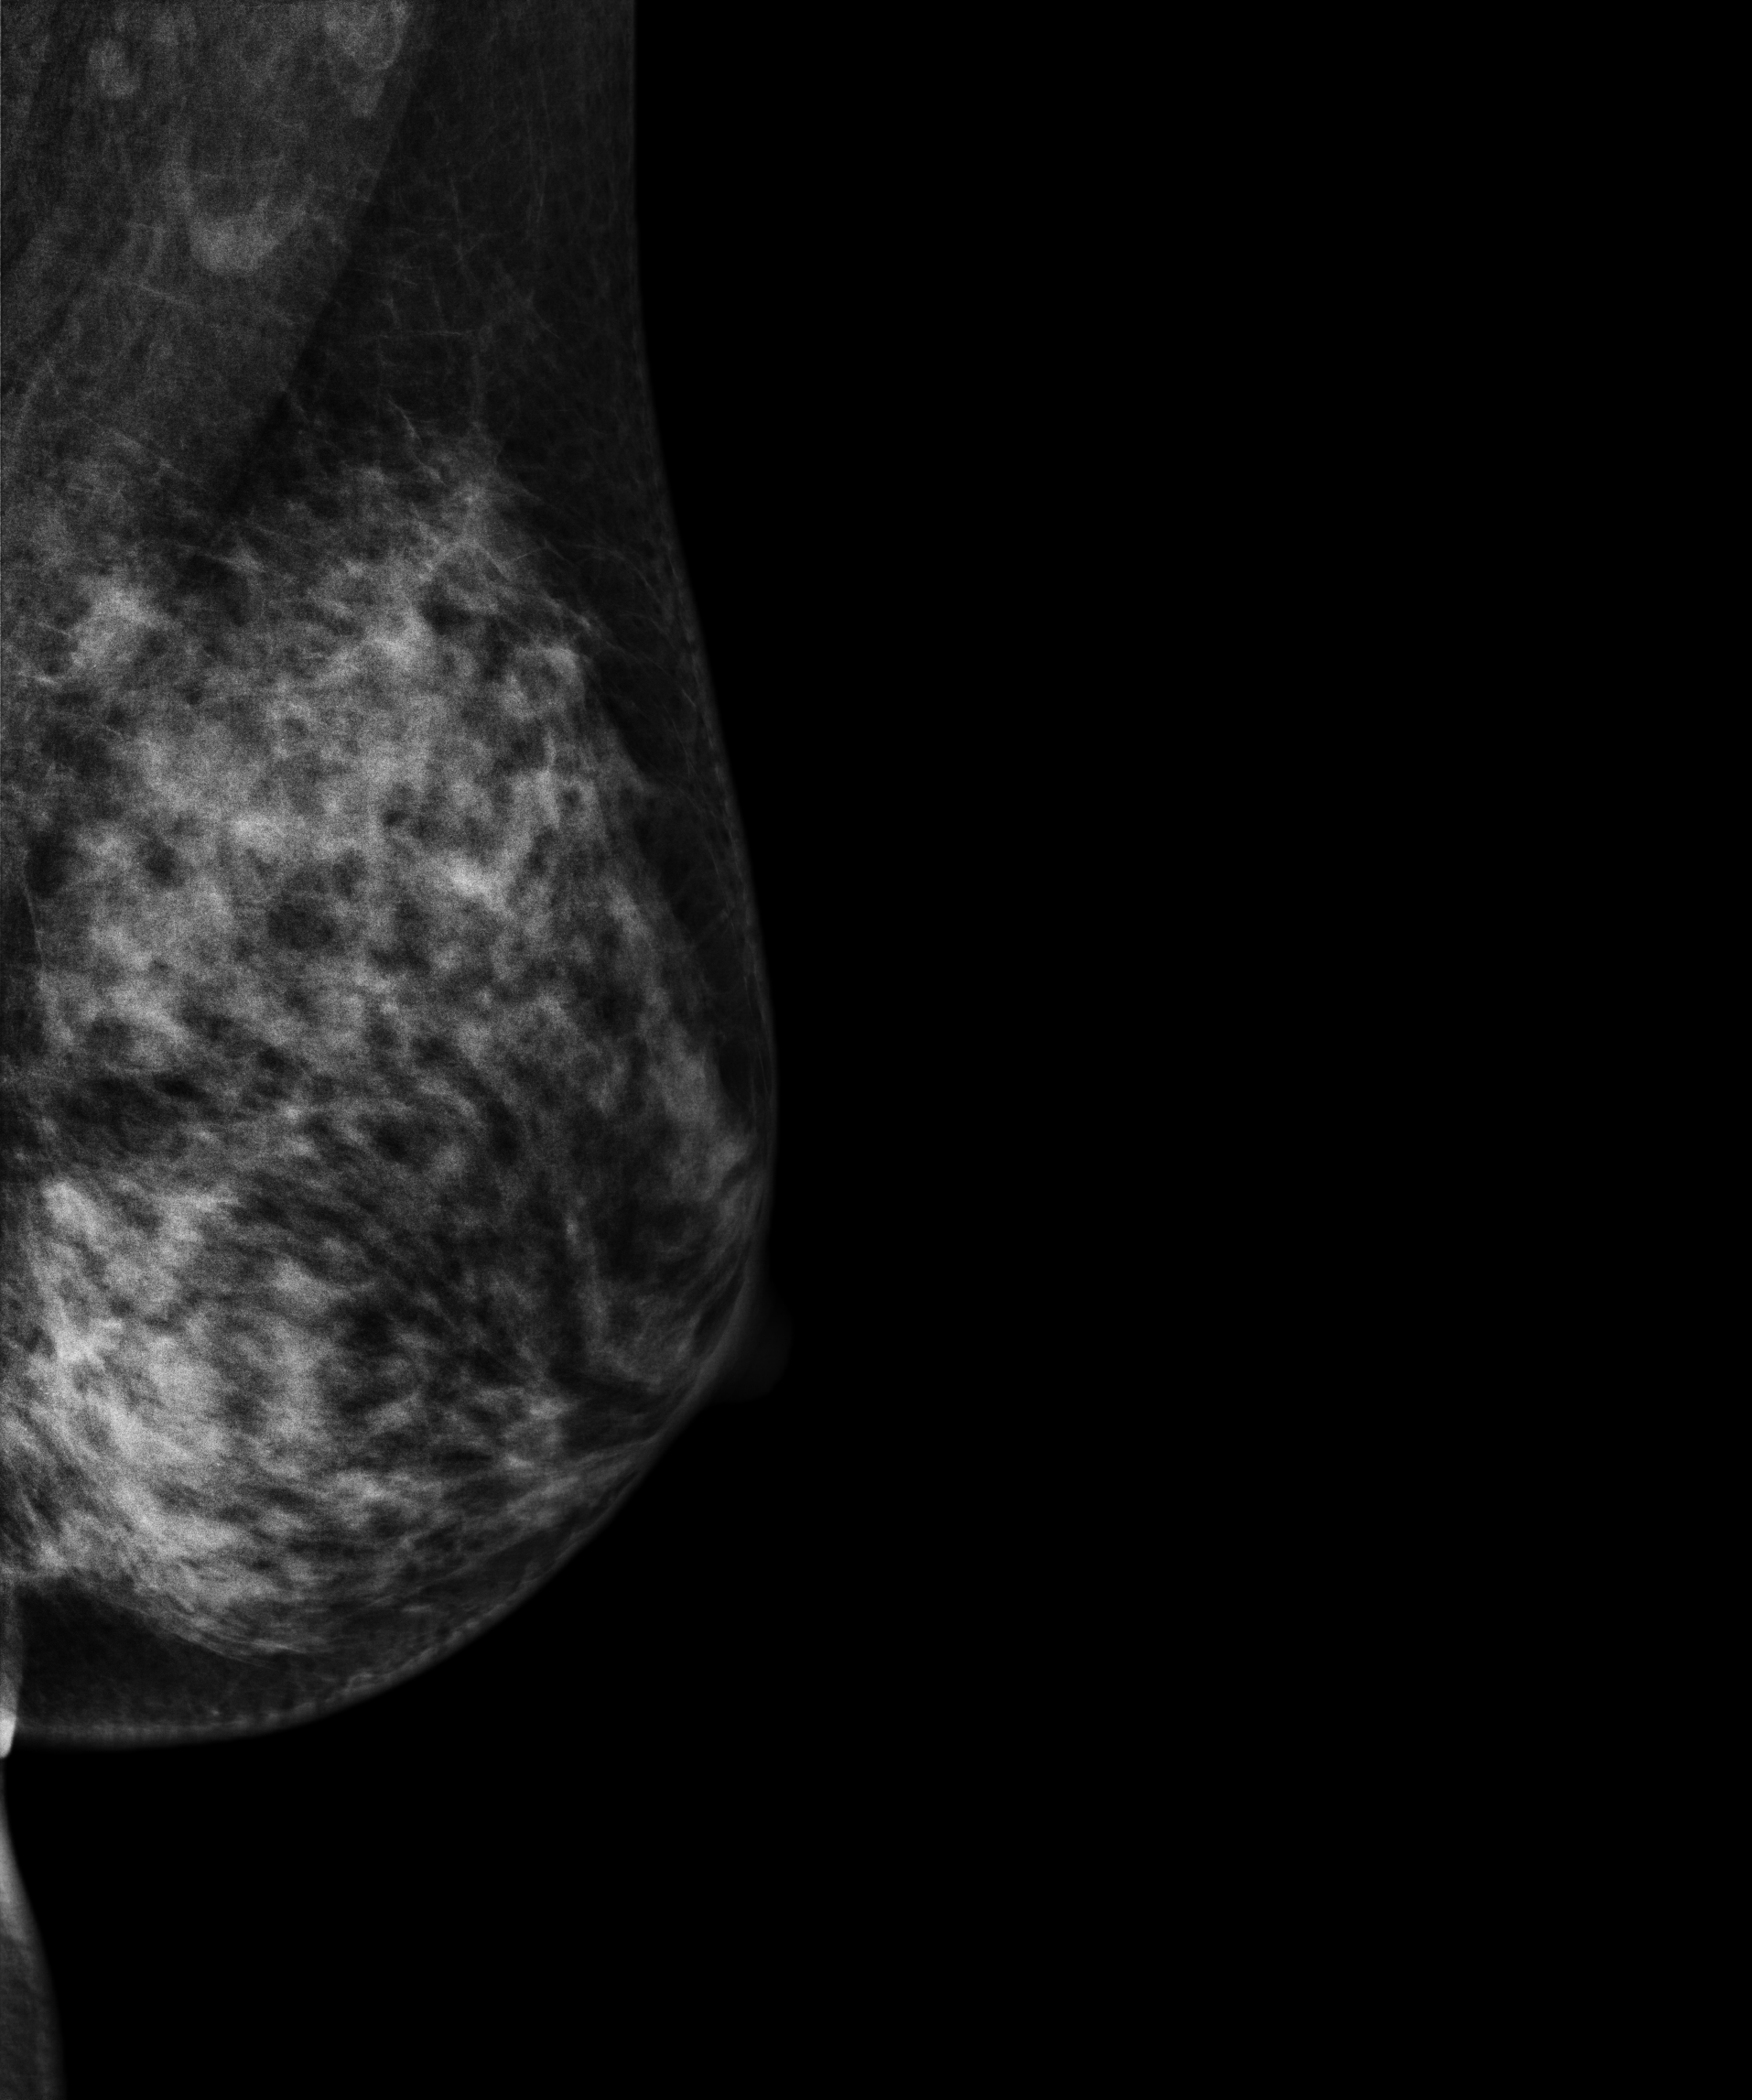
Mammogram — left medio-lateral oblique. Patient age 48.
This breast has a mass, biopsy-confirmed malignant. Molecular subtype: luminal A.